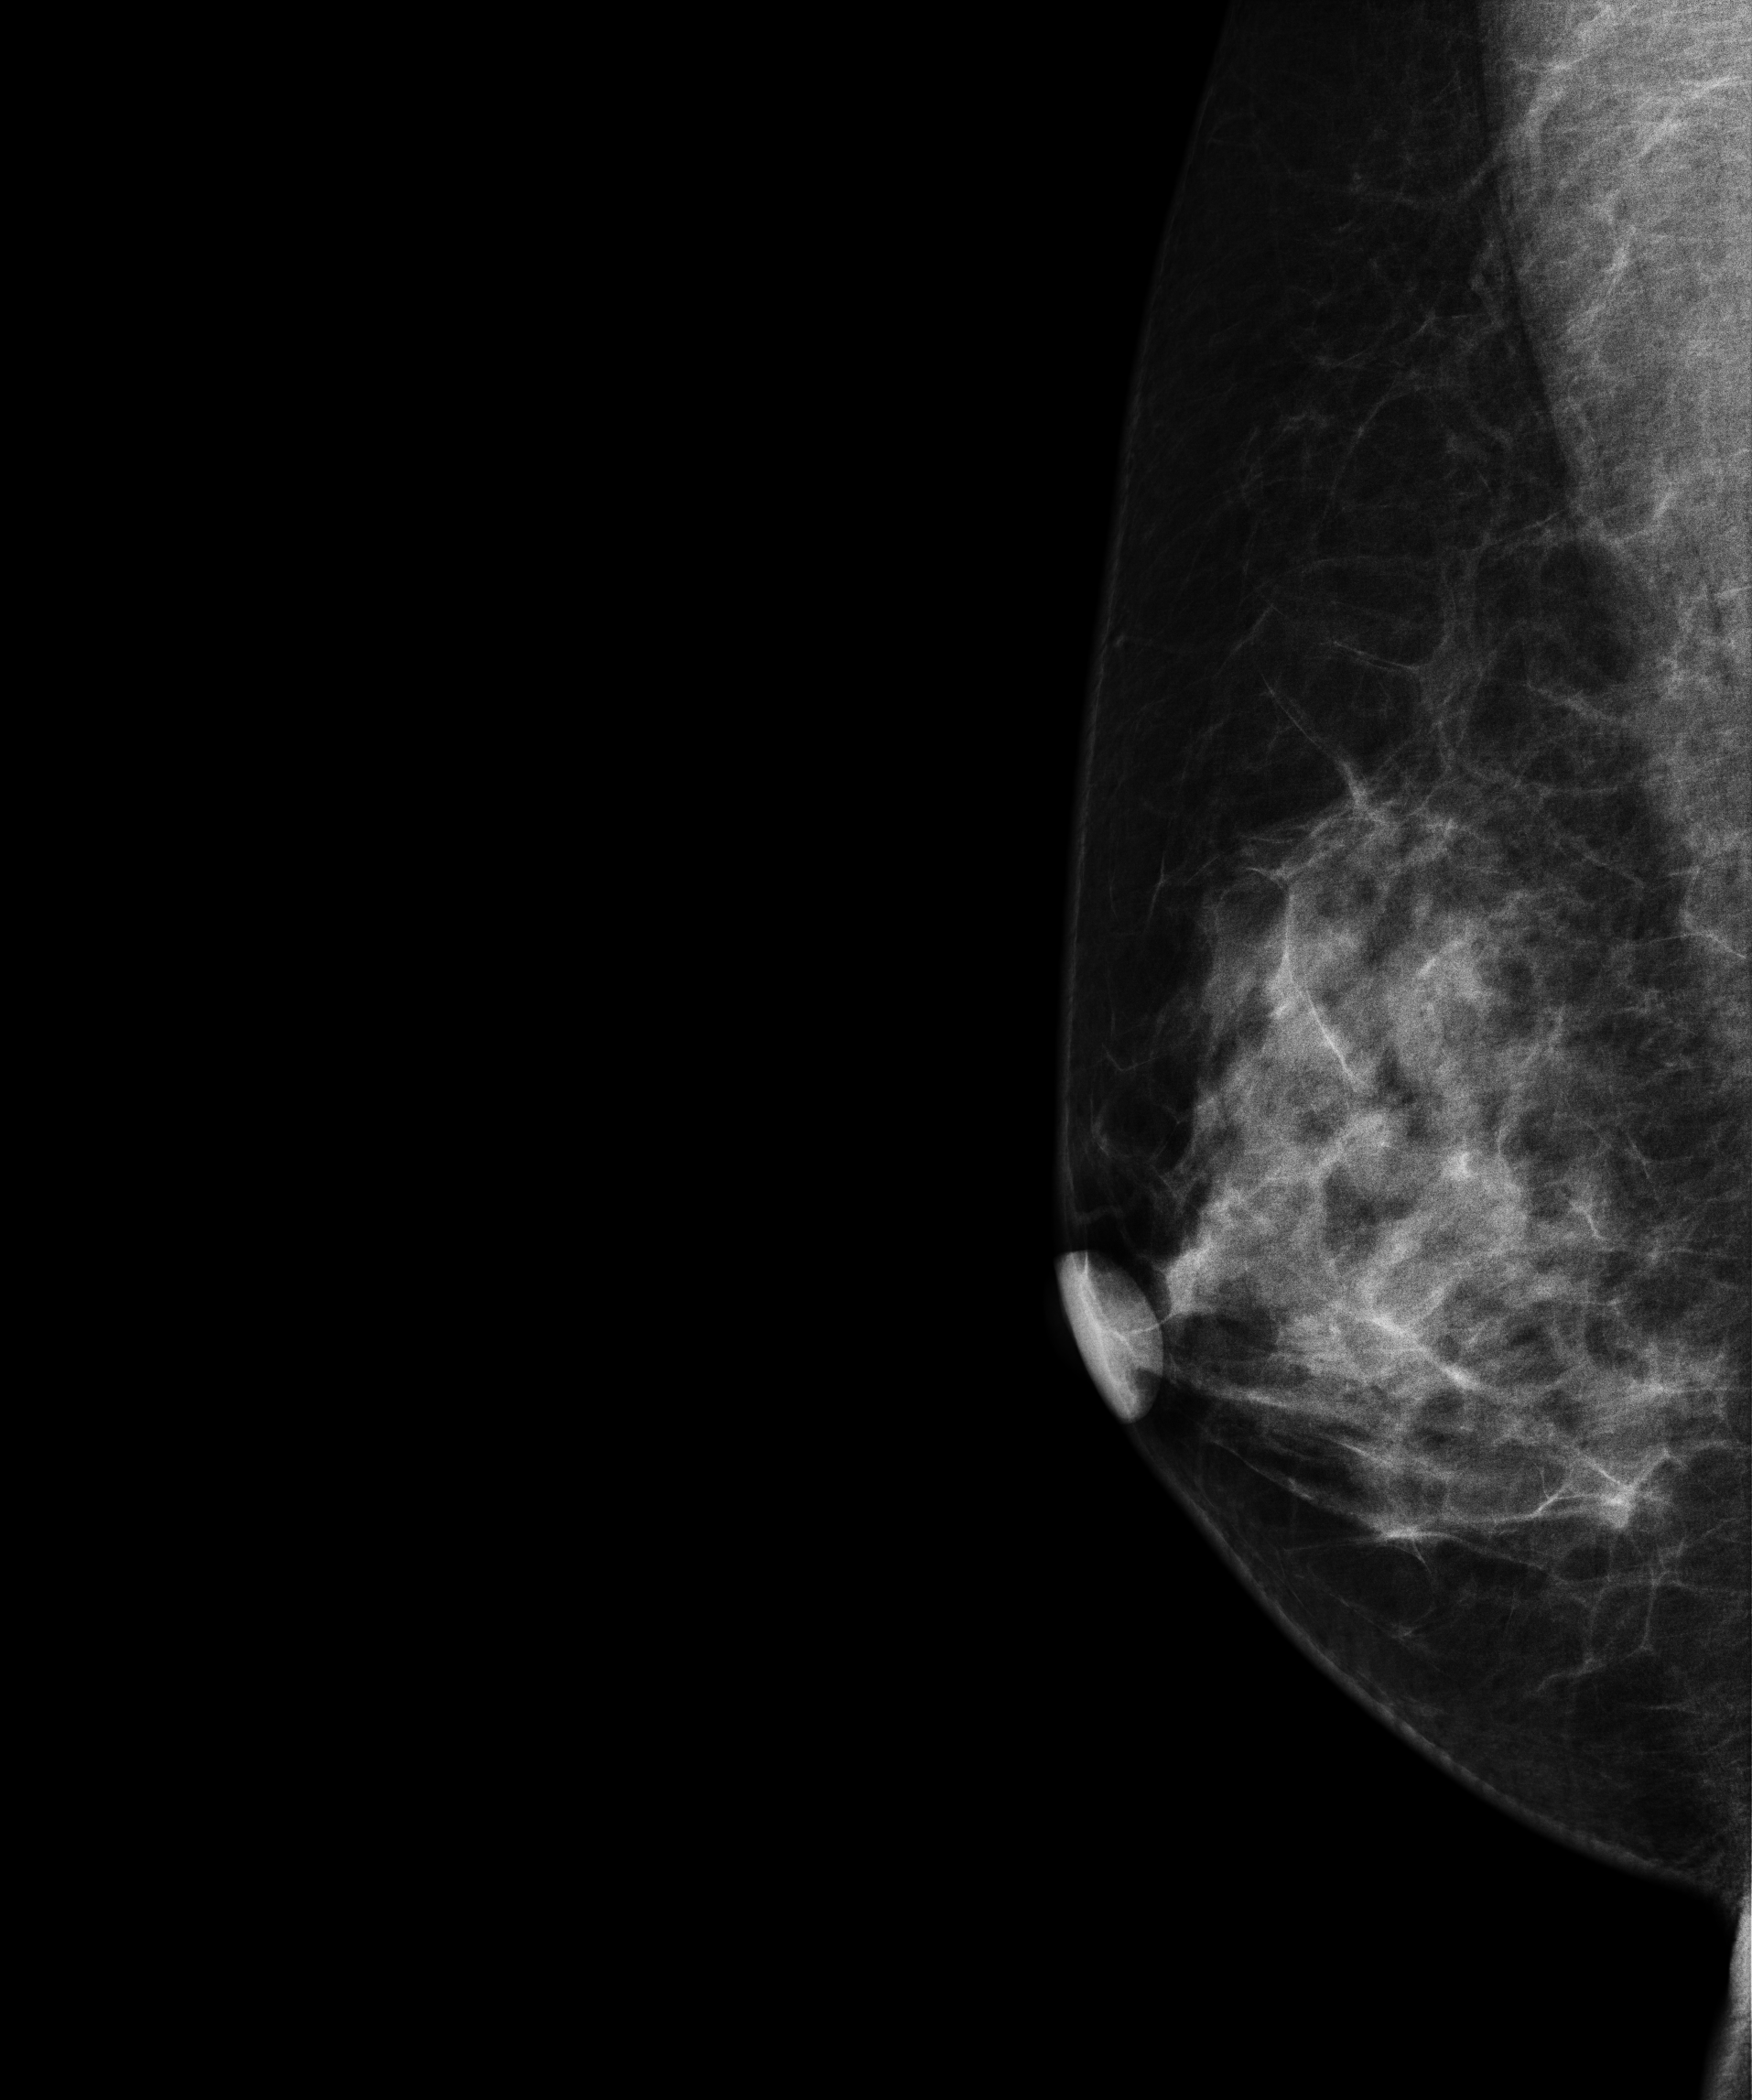
Right-breast mammogram, MLO. Patient age 44.
Contralateral breast — no documented abnormality on this side.